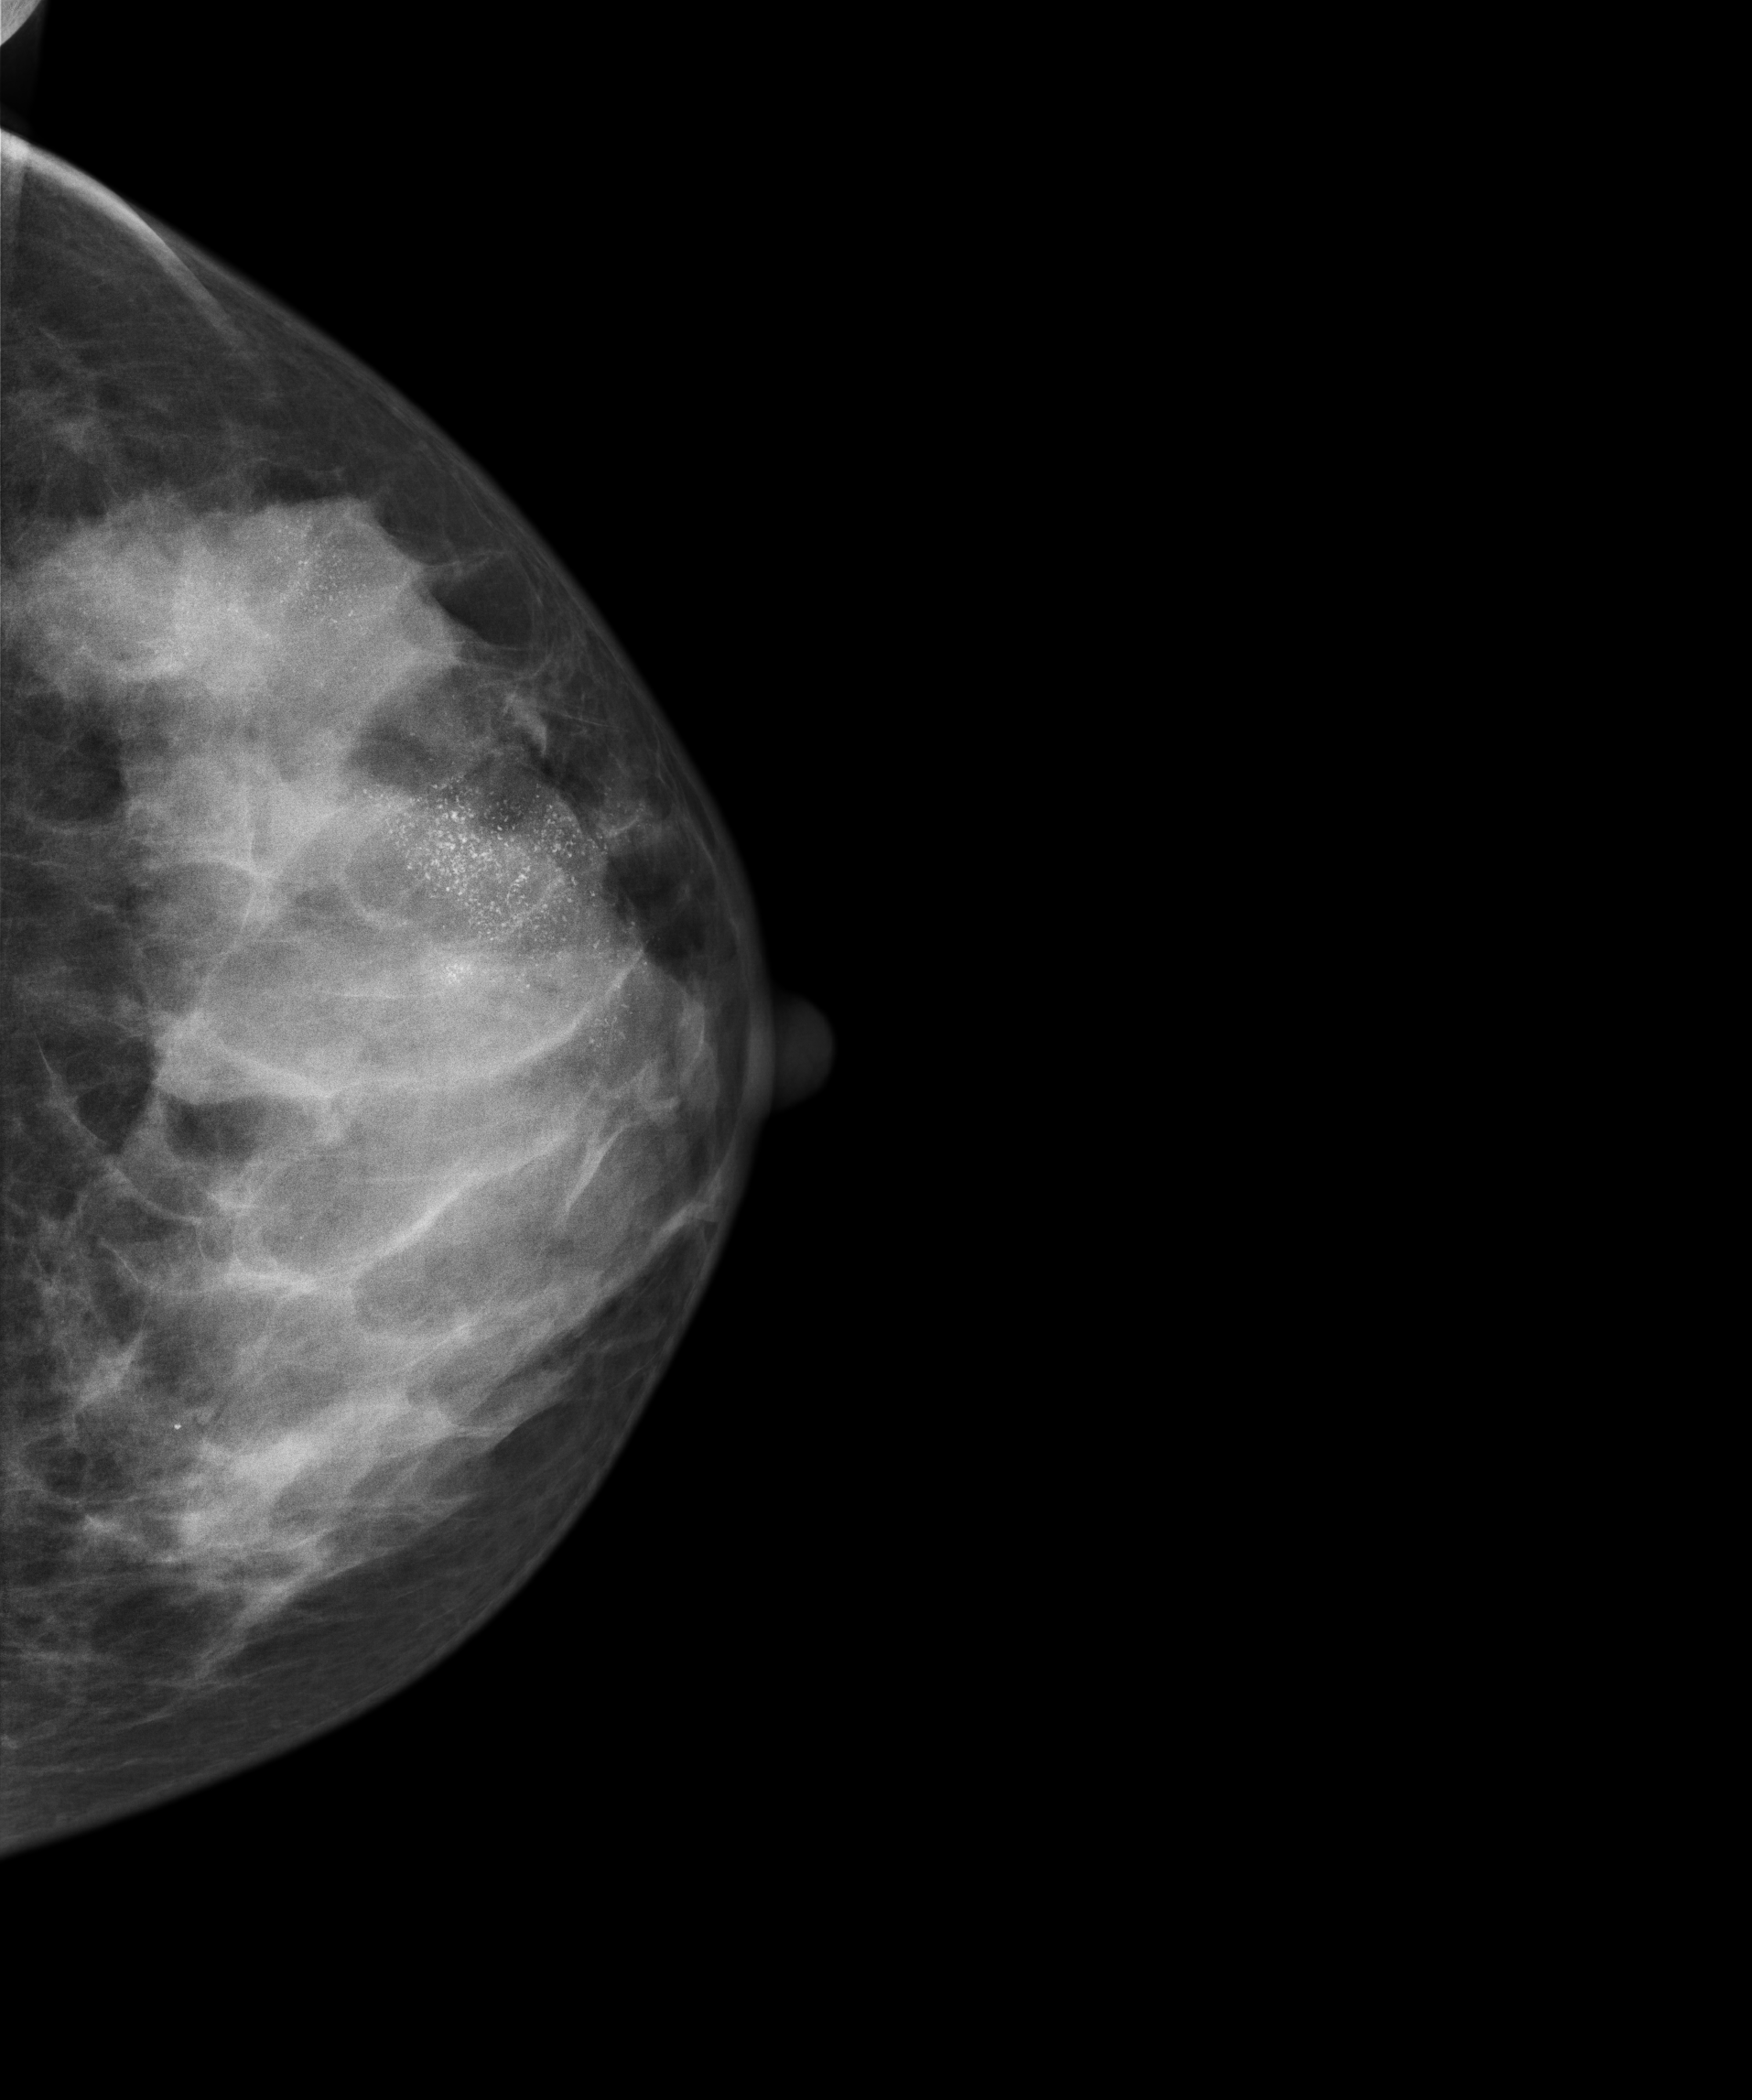
Digital mammography. Left breast, CC projection. 47-year-old patient.
This breast has calcifications, biopsy-proven malignant. Molecular subtype: HER2-enriched.